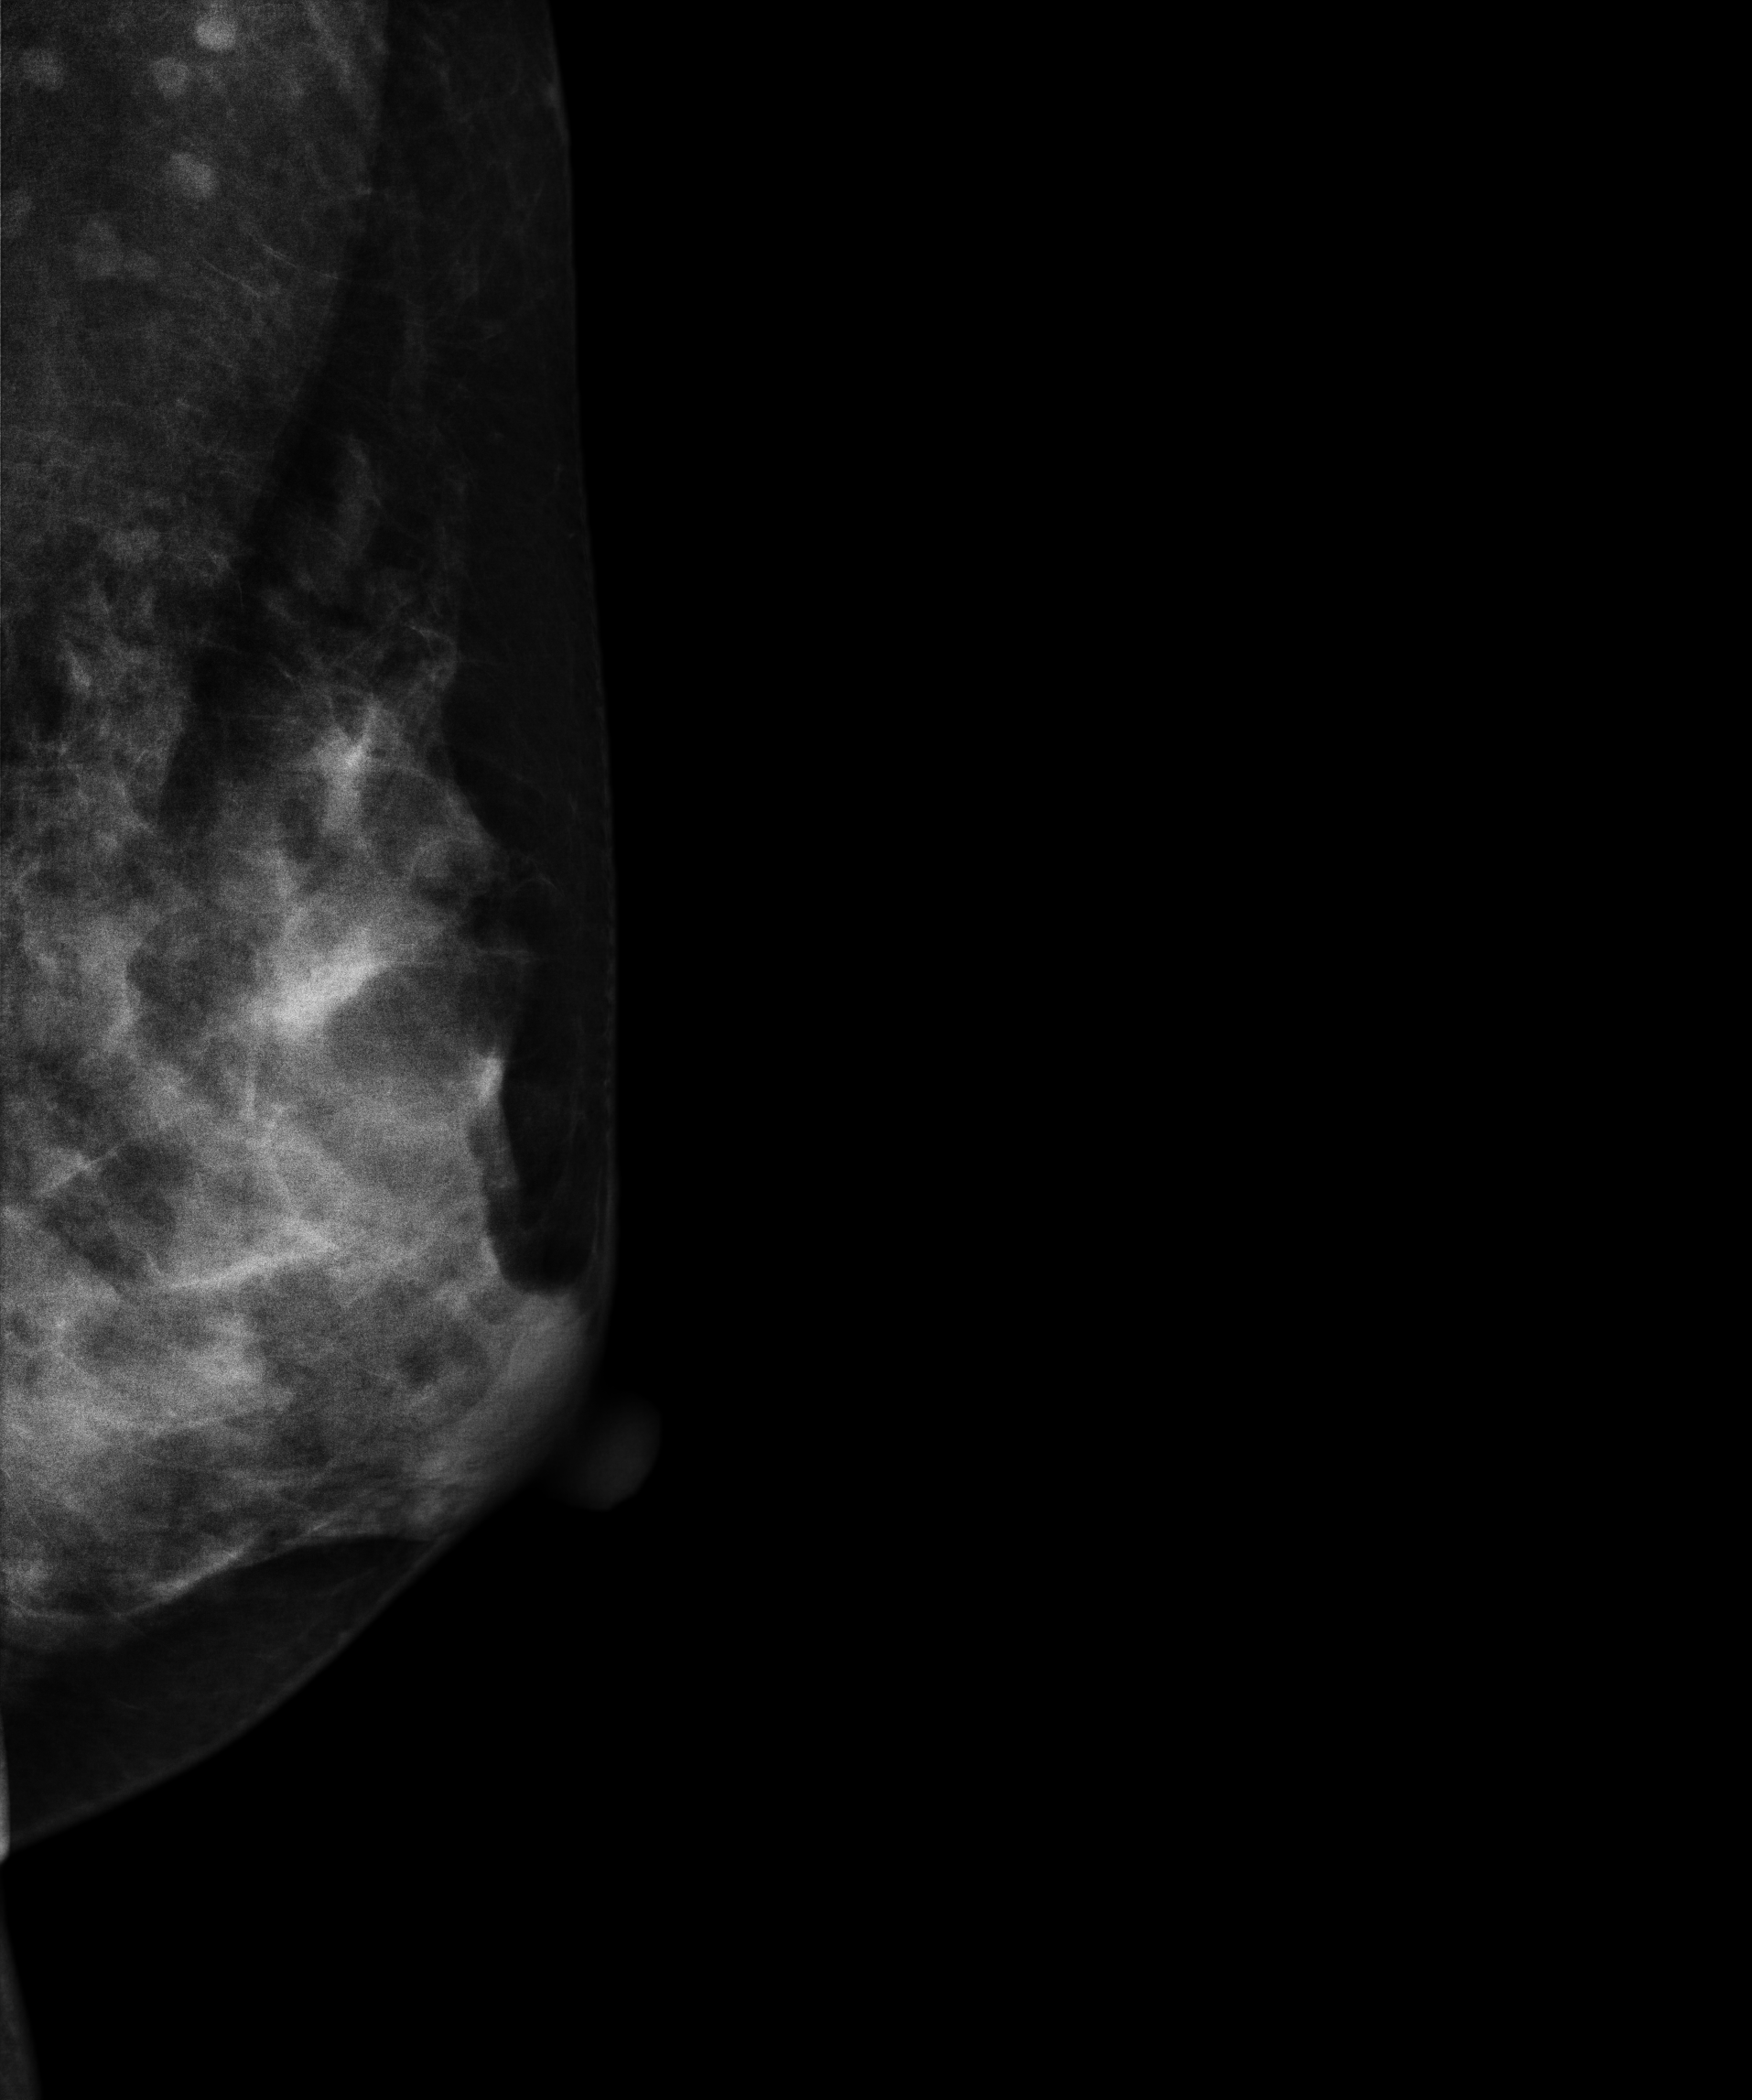
Digital mammography. Left breast, medio-lateral oblique projection. 41 y/o patient.
Contralateral breast — no documented abnormality on this side.